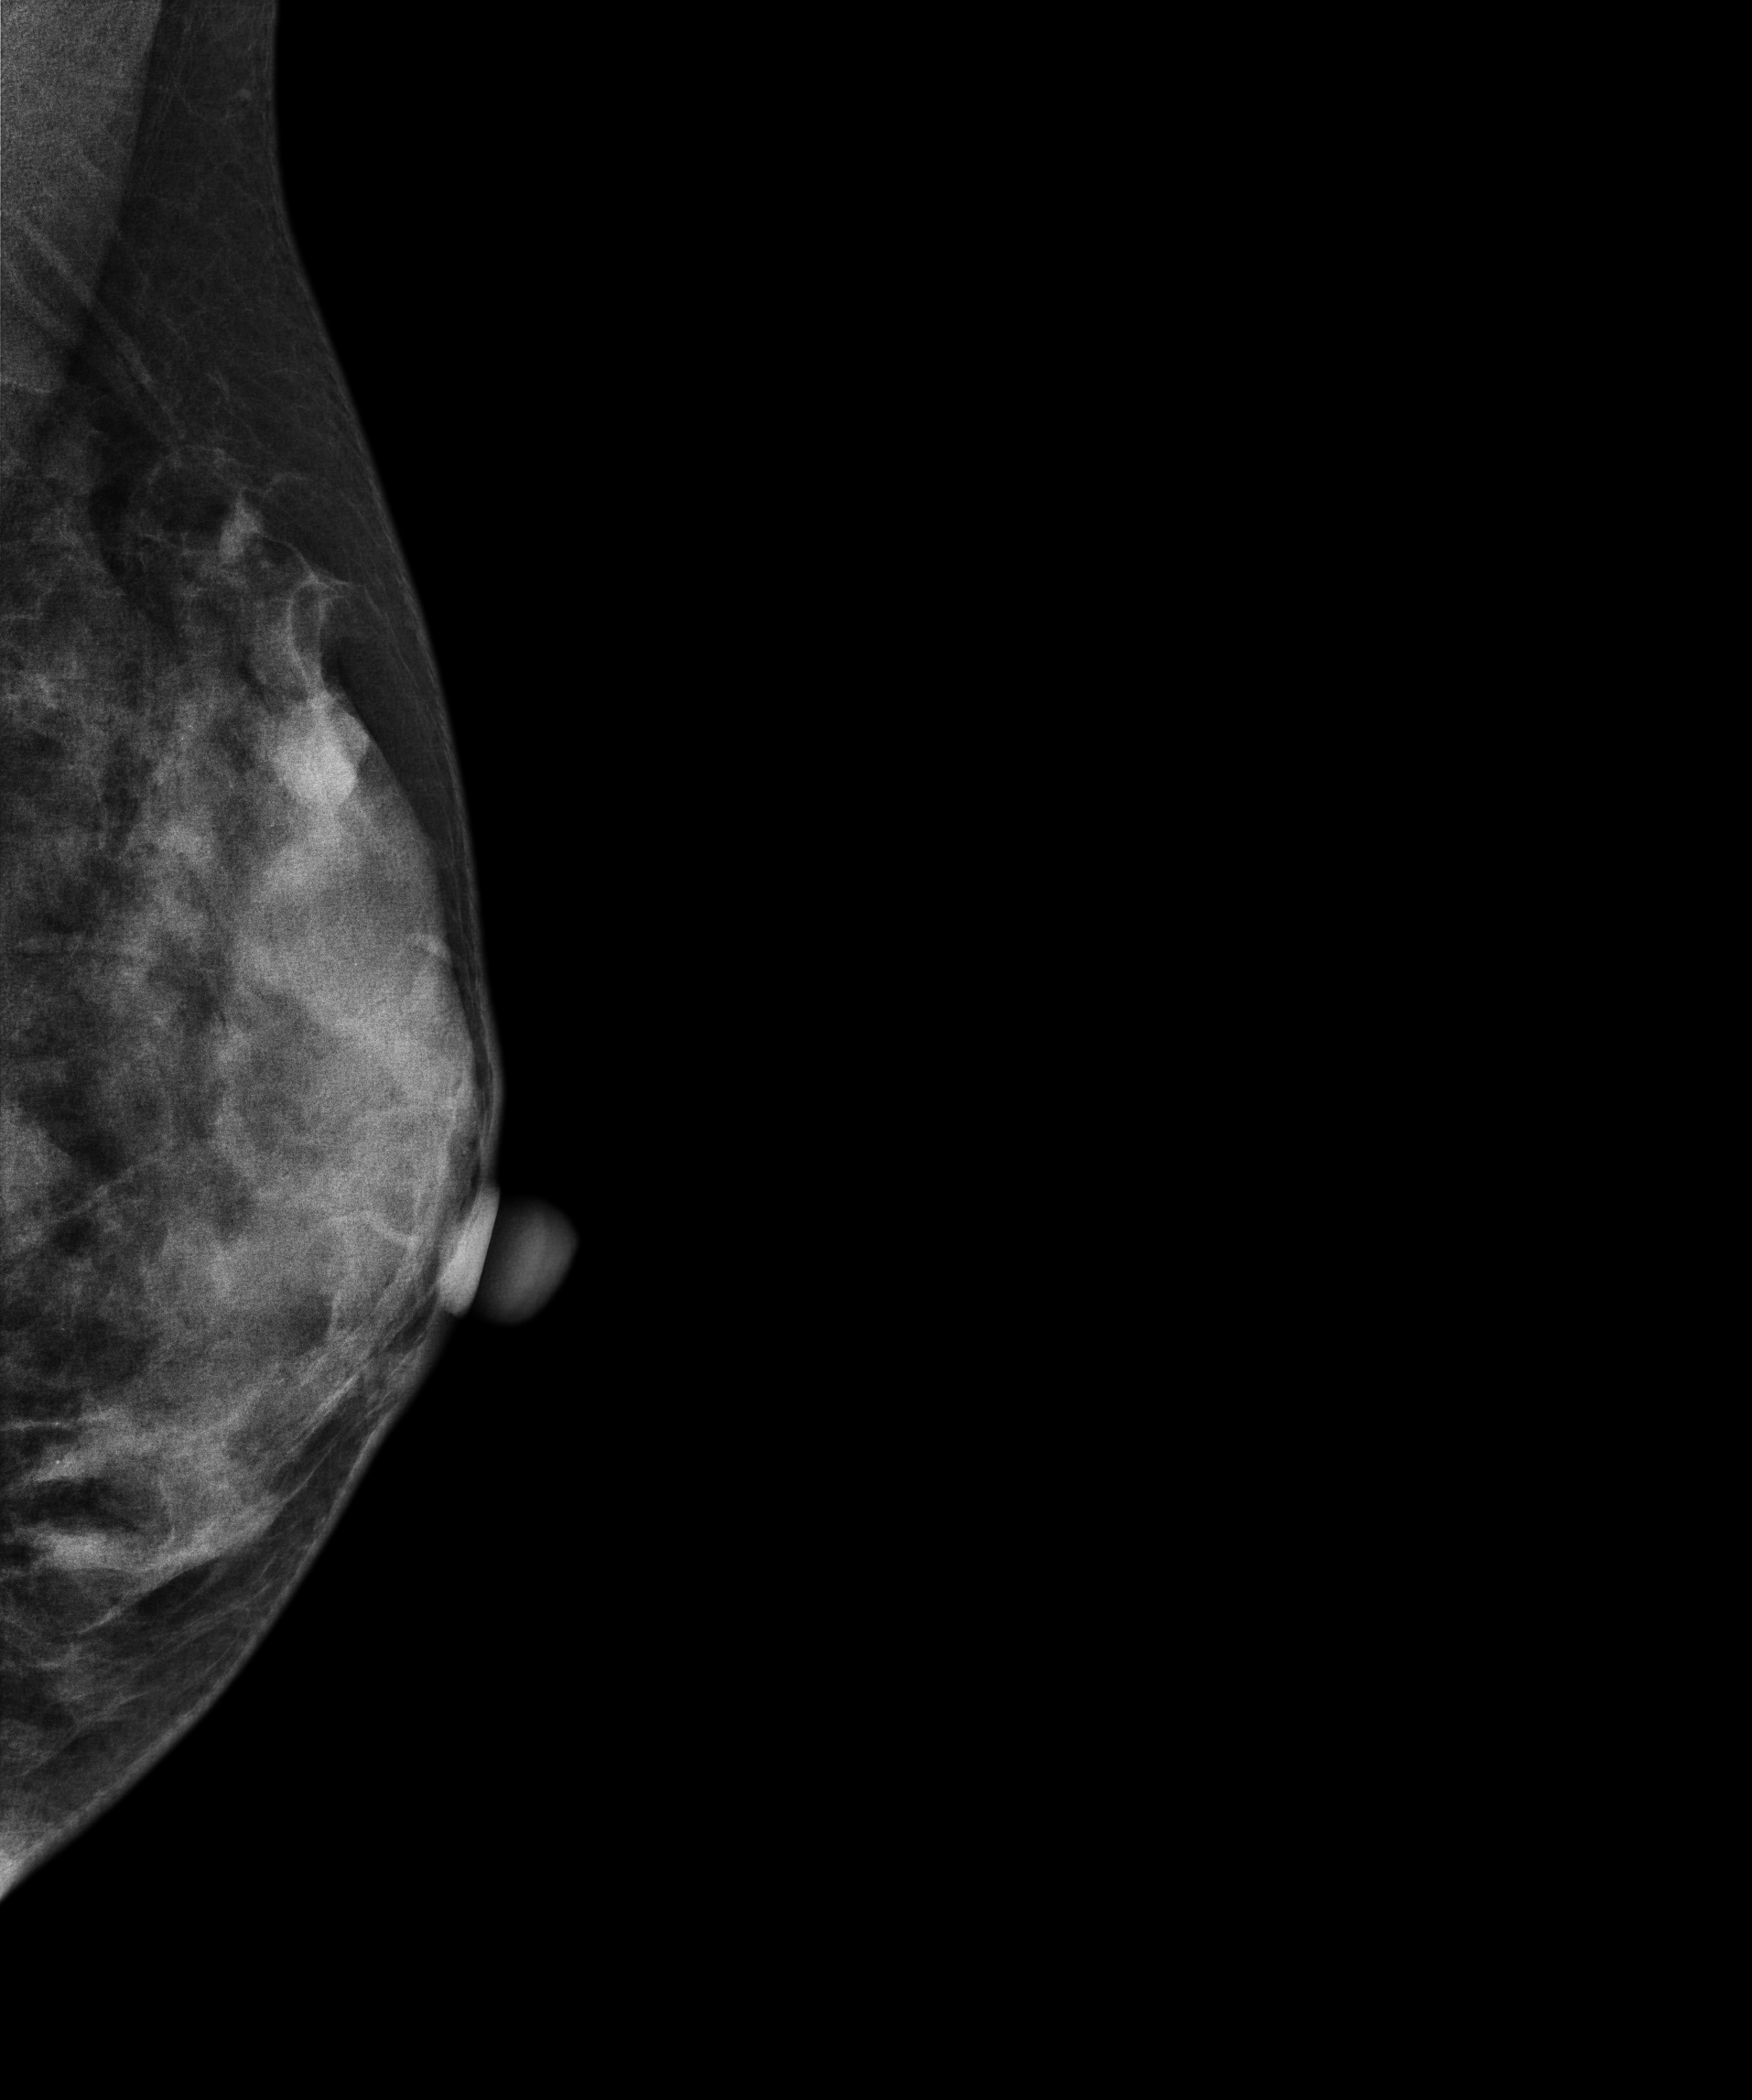
MLO mammogram of the left breast. Patient age 29.
This breast has a mass and calcifications, pathology-confirmed benign.